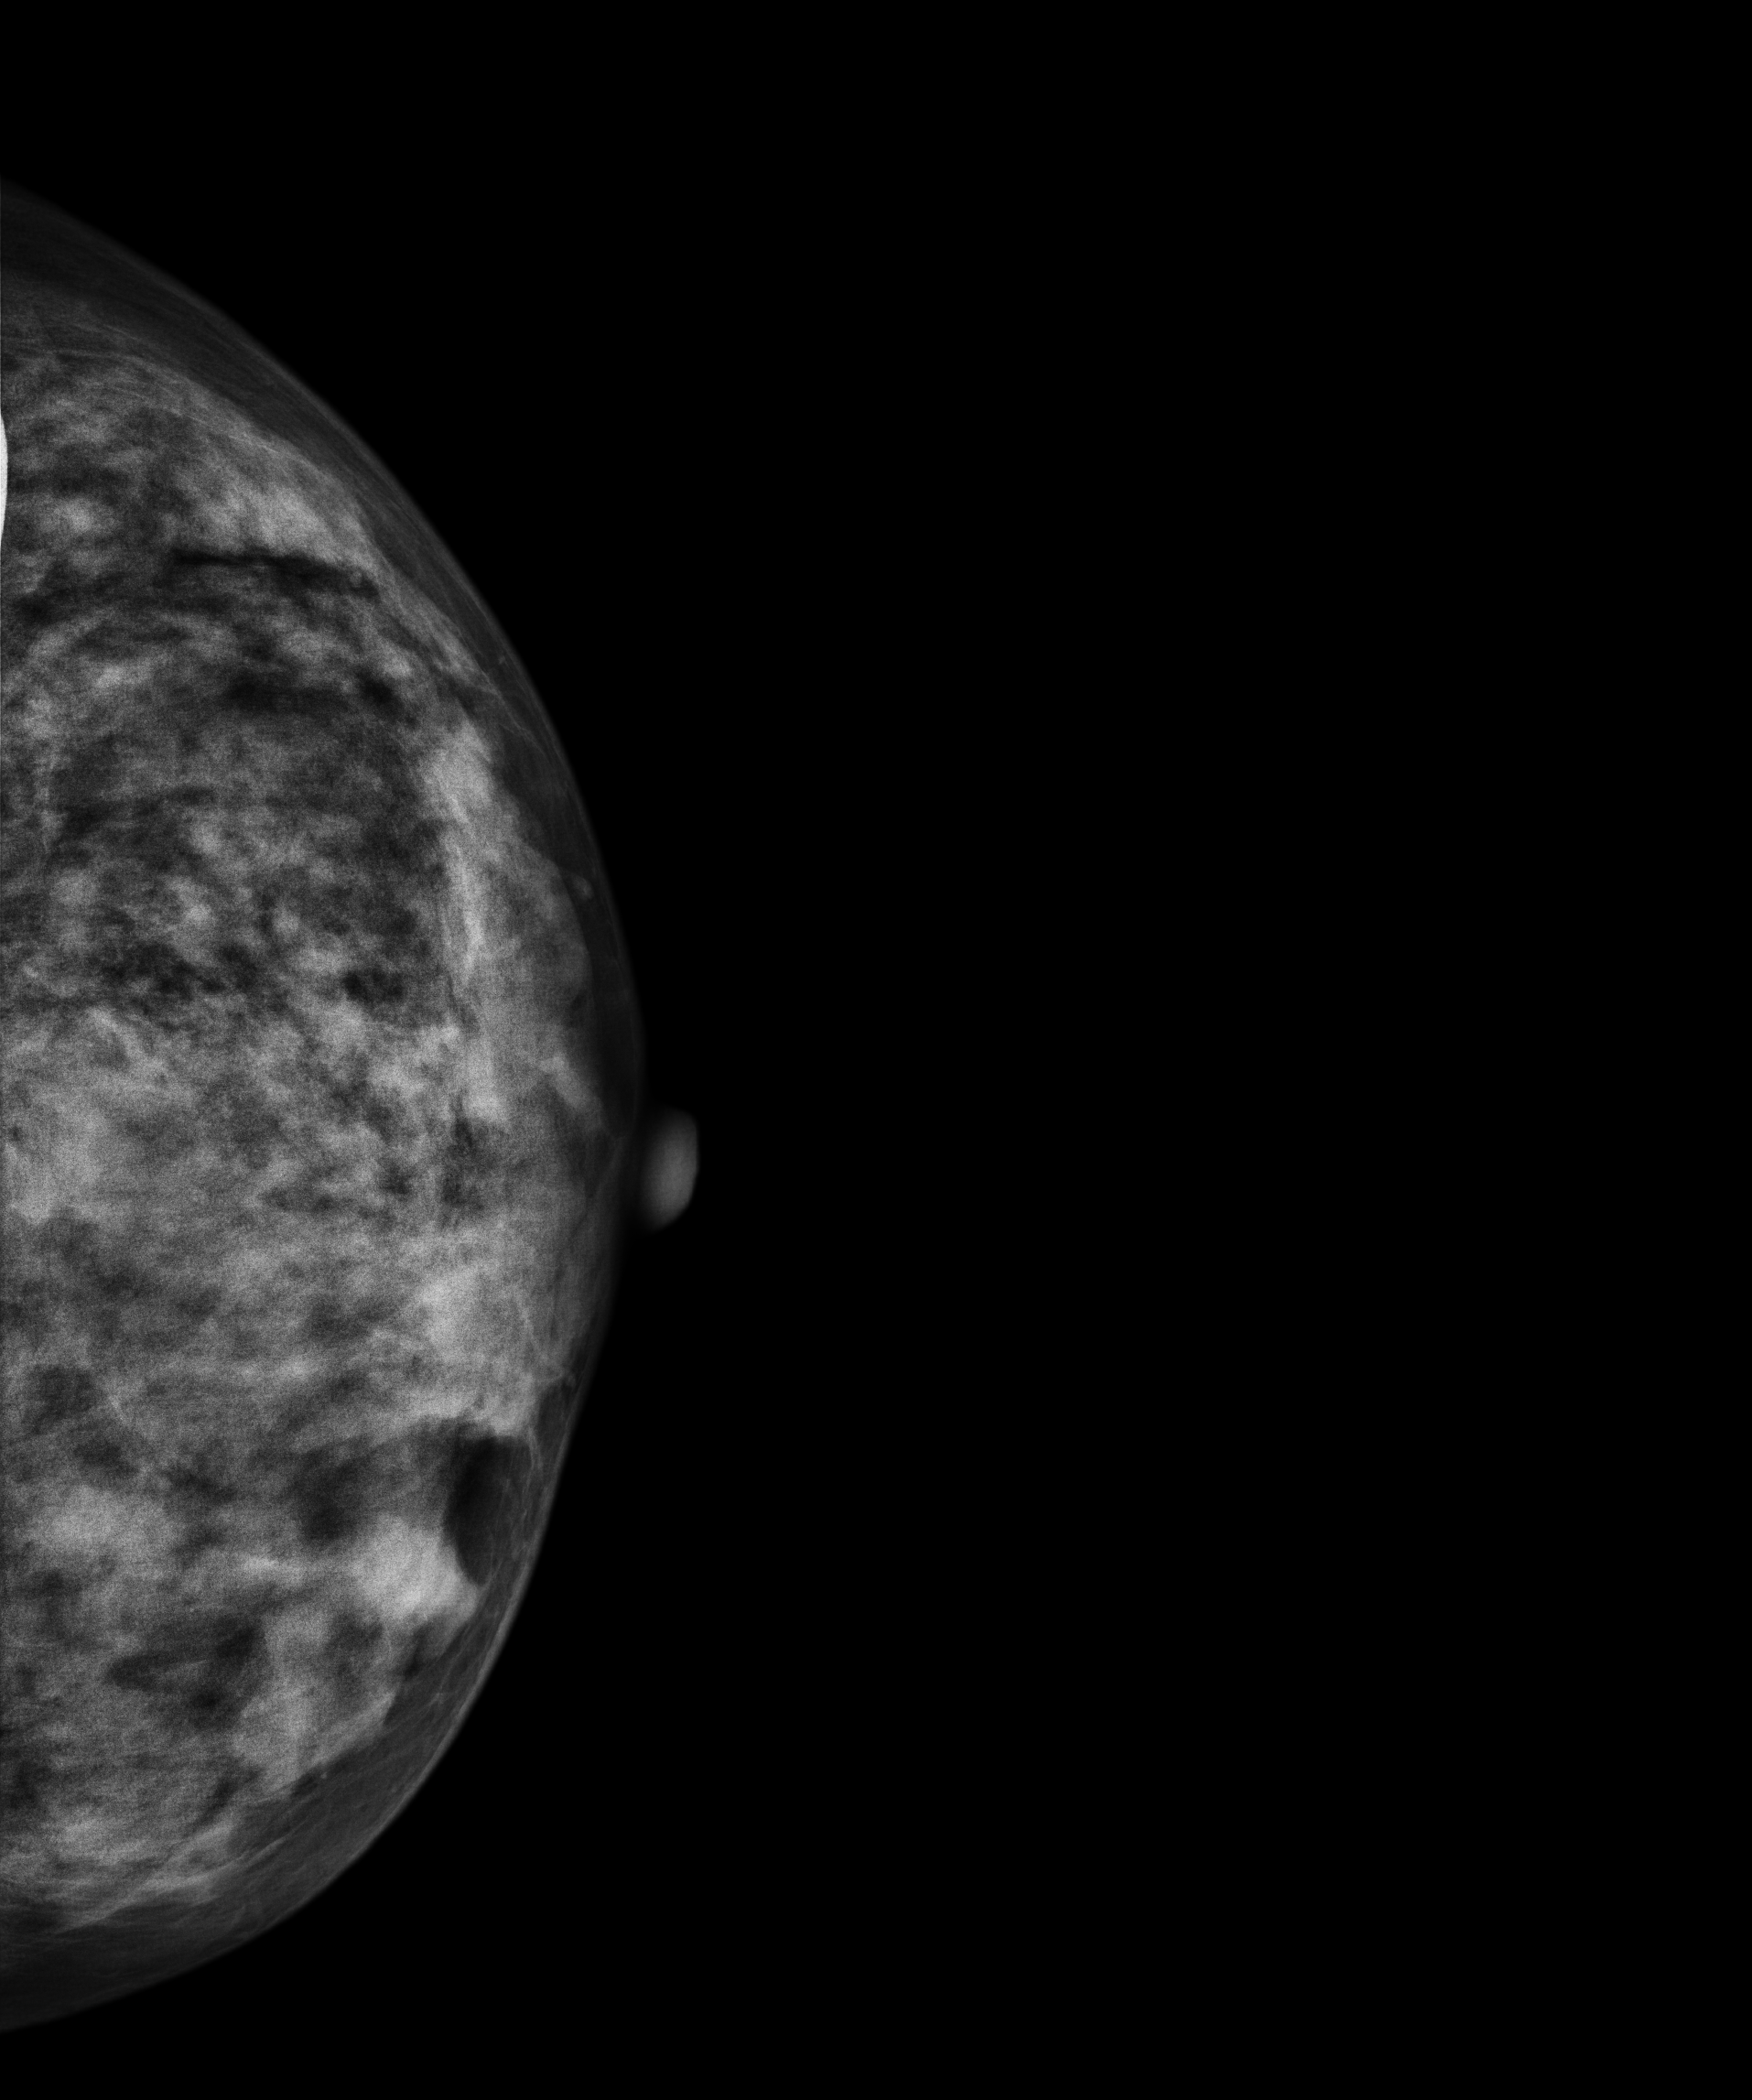
Mammogram, left breast, cranio-caudal view. Patient age 45.
This breast has a mass, histologically confirmed malignant. Molecular subtype: luminal B.